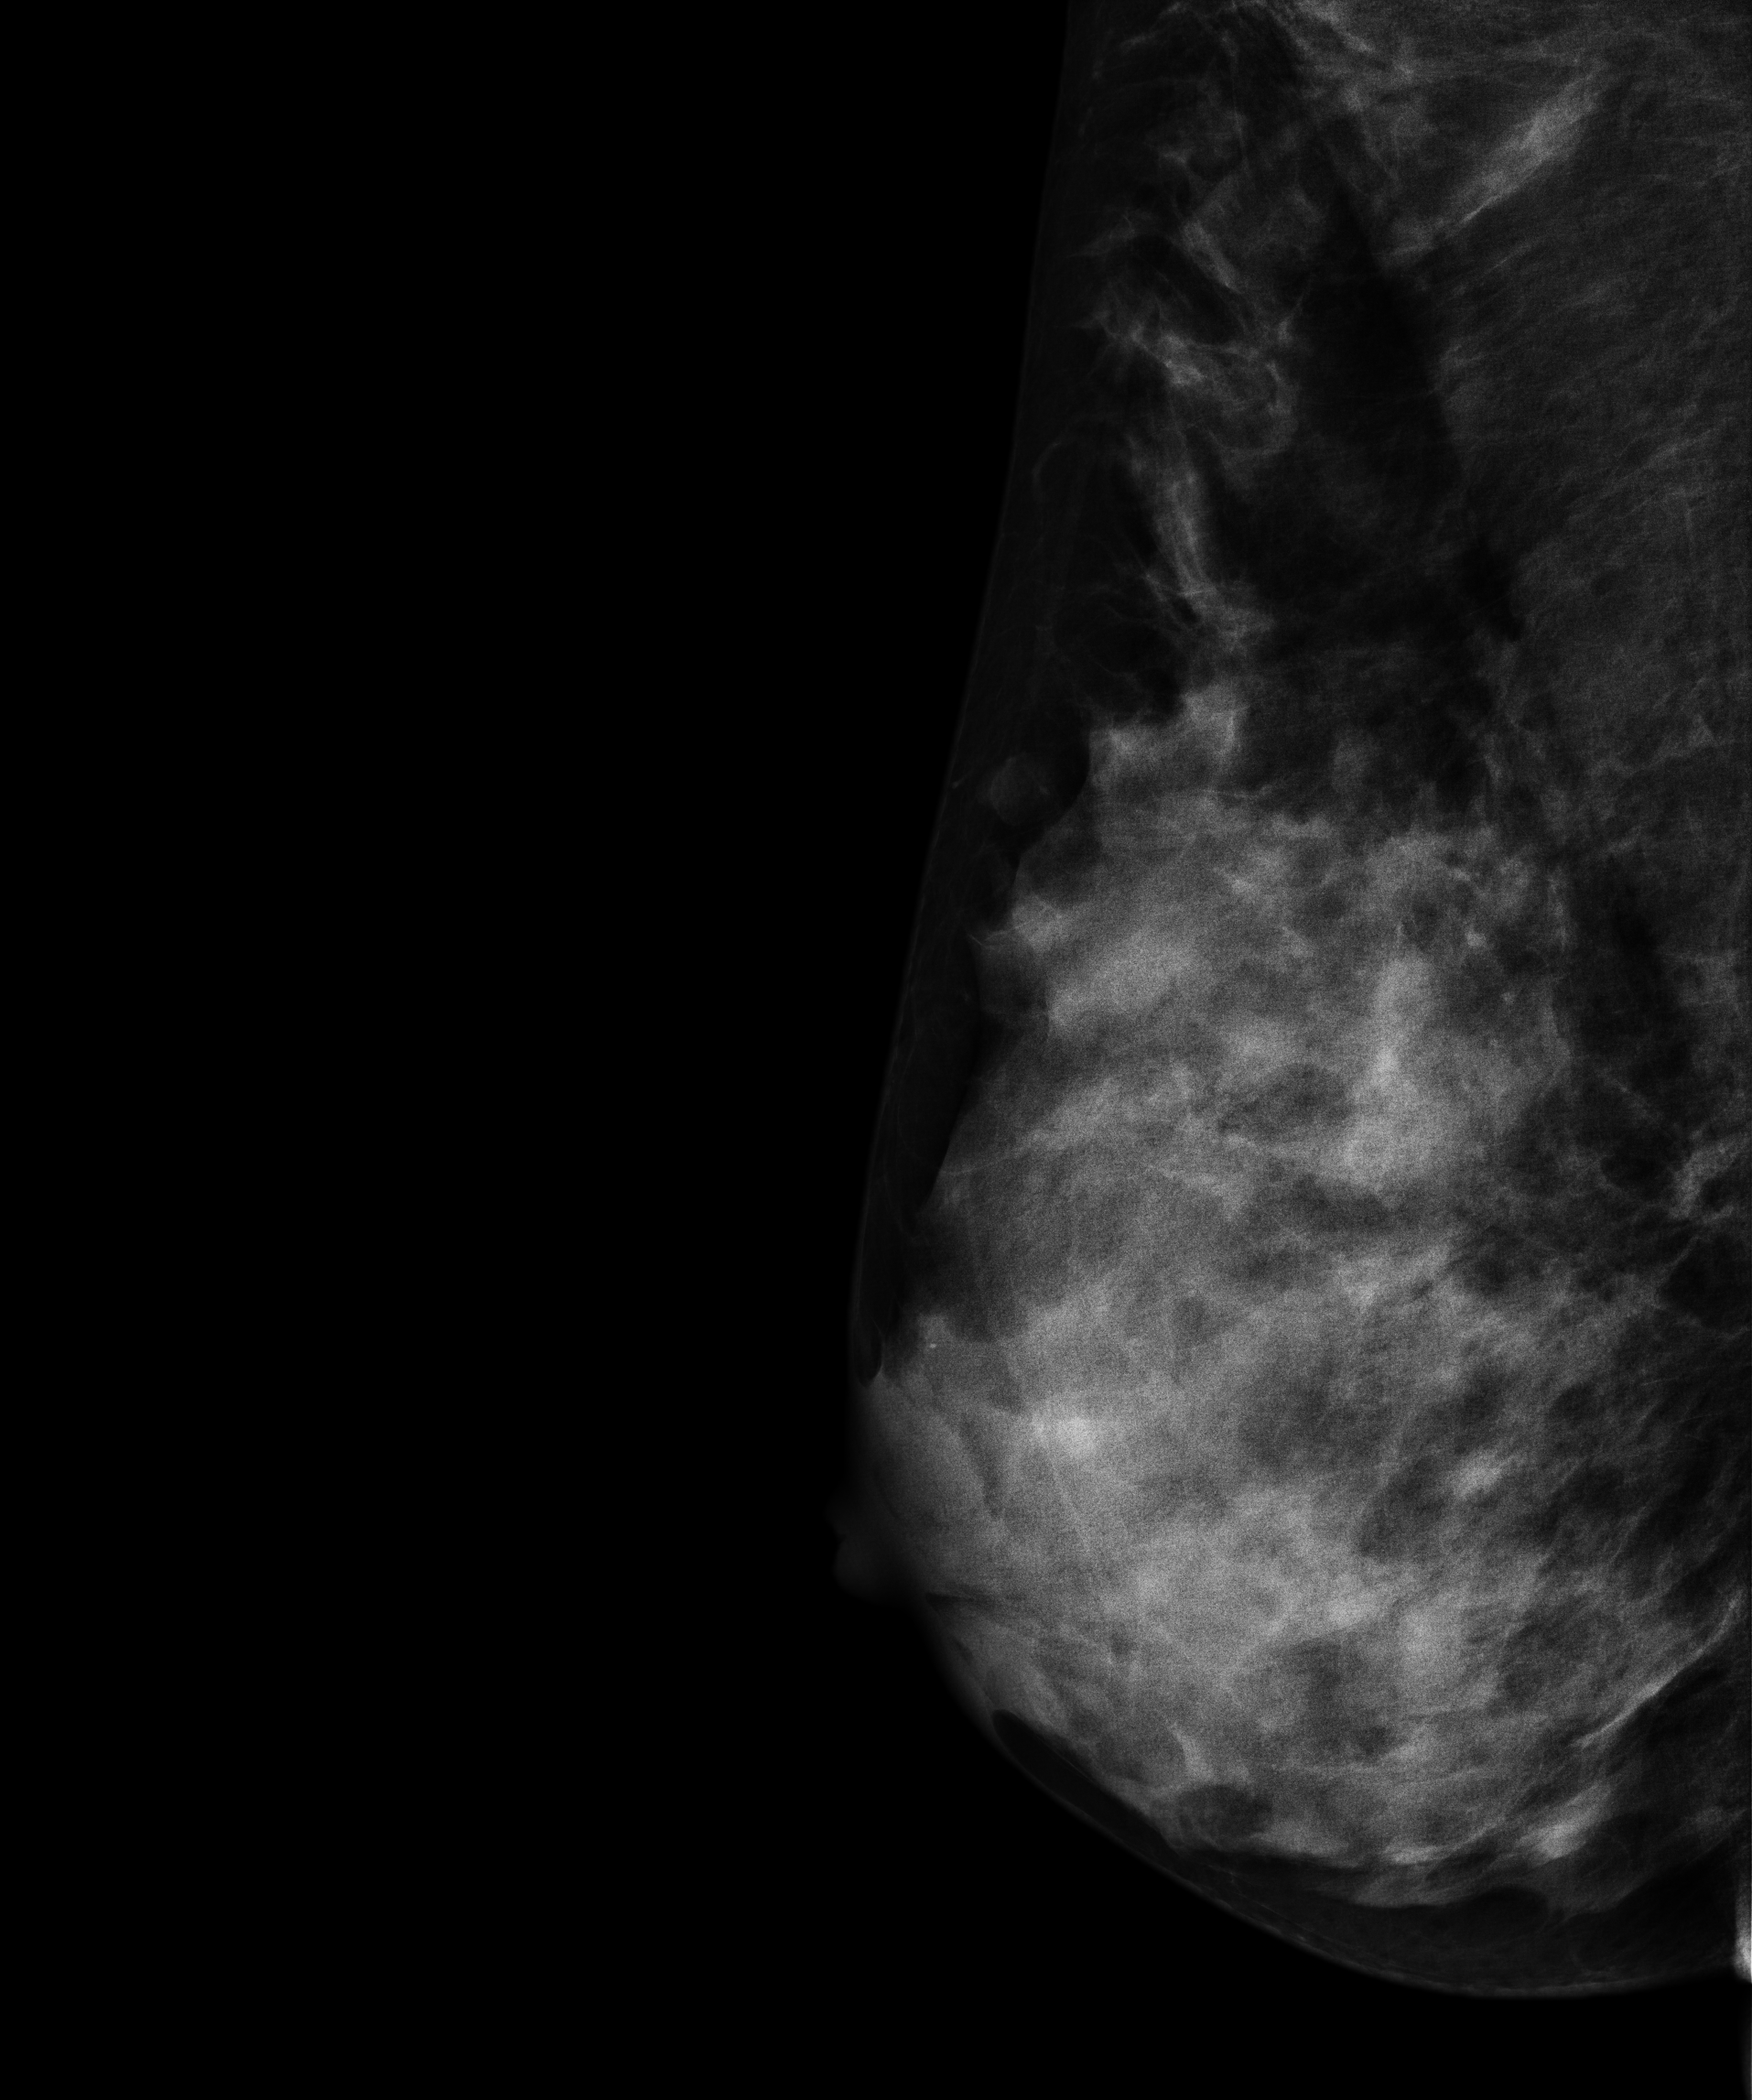
Right-breast mammogram, MLO. 45 y/o patient.
Contralateral breast — no documented abnormality on this side.